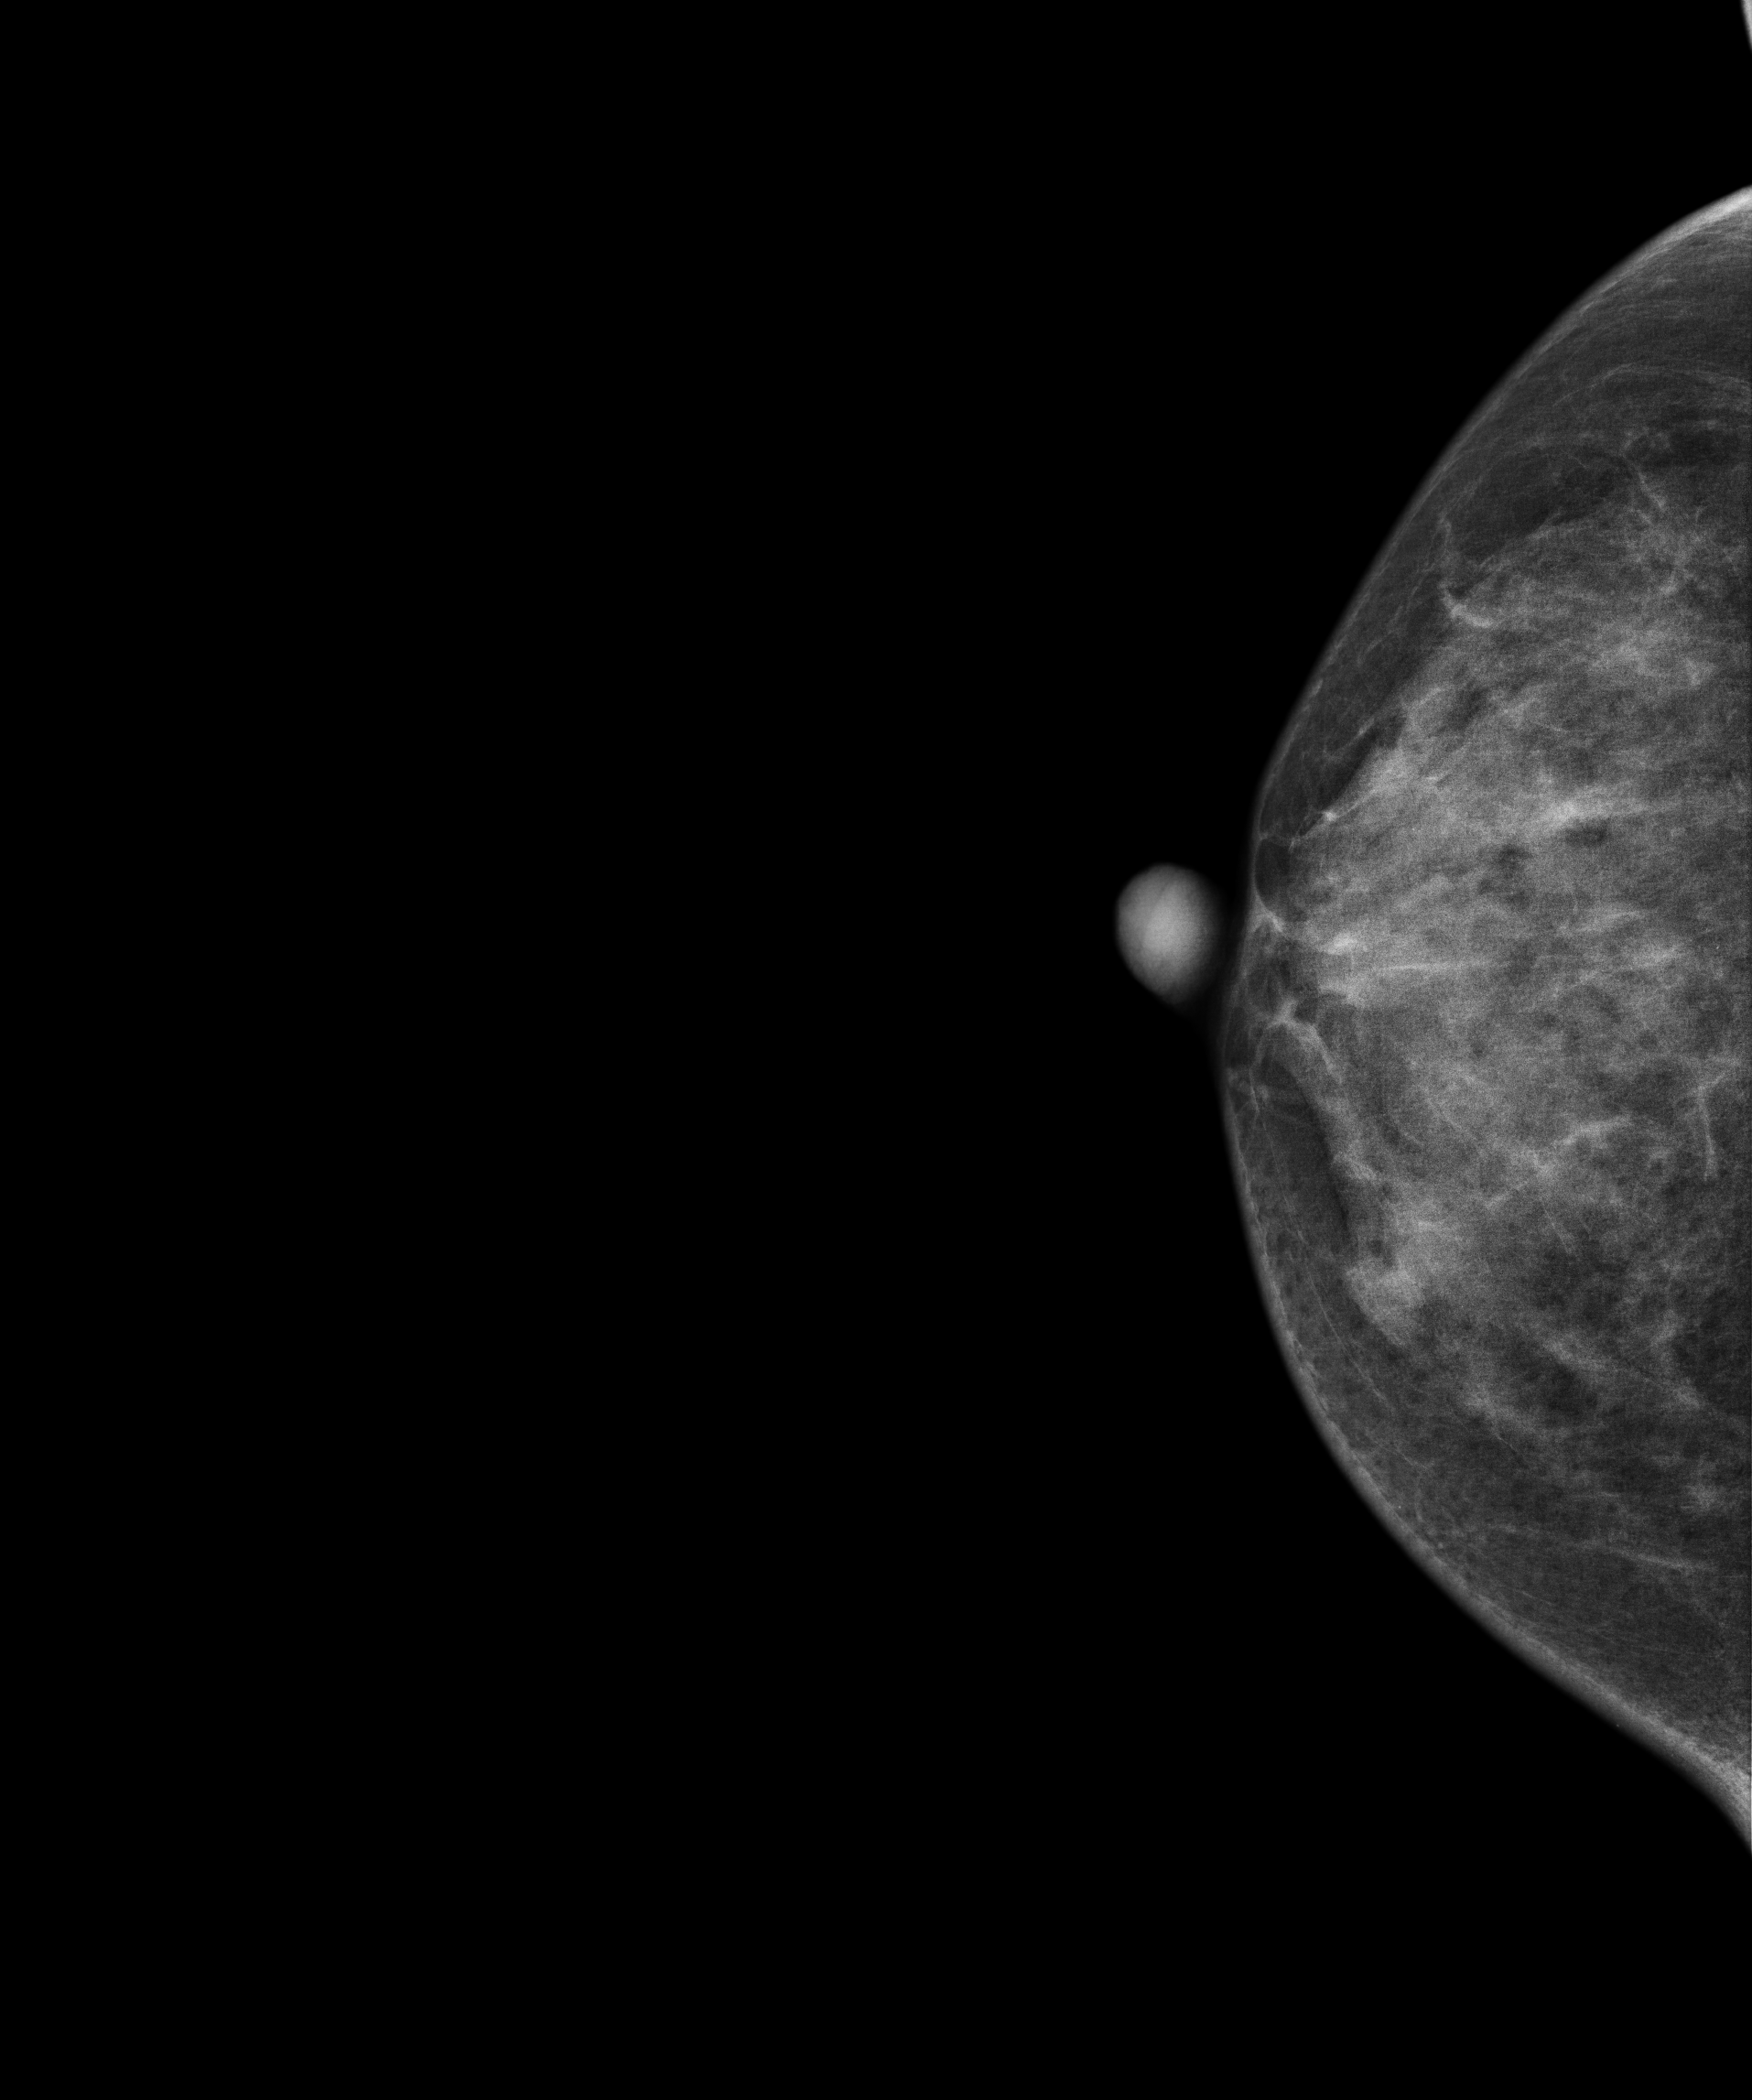
Mammogram — right cranio-caudal. Patient age 58.
Contralateral breast — no documented abnormality on this side.